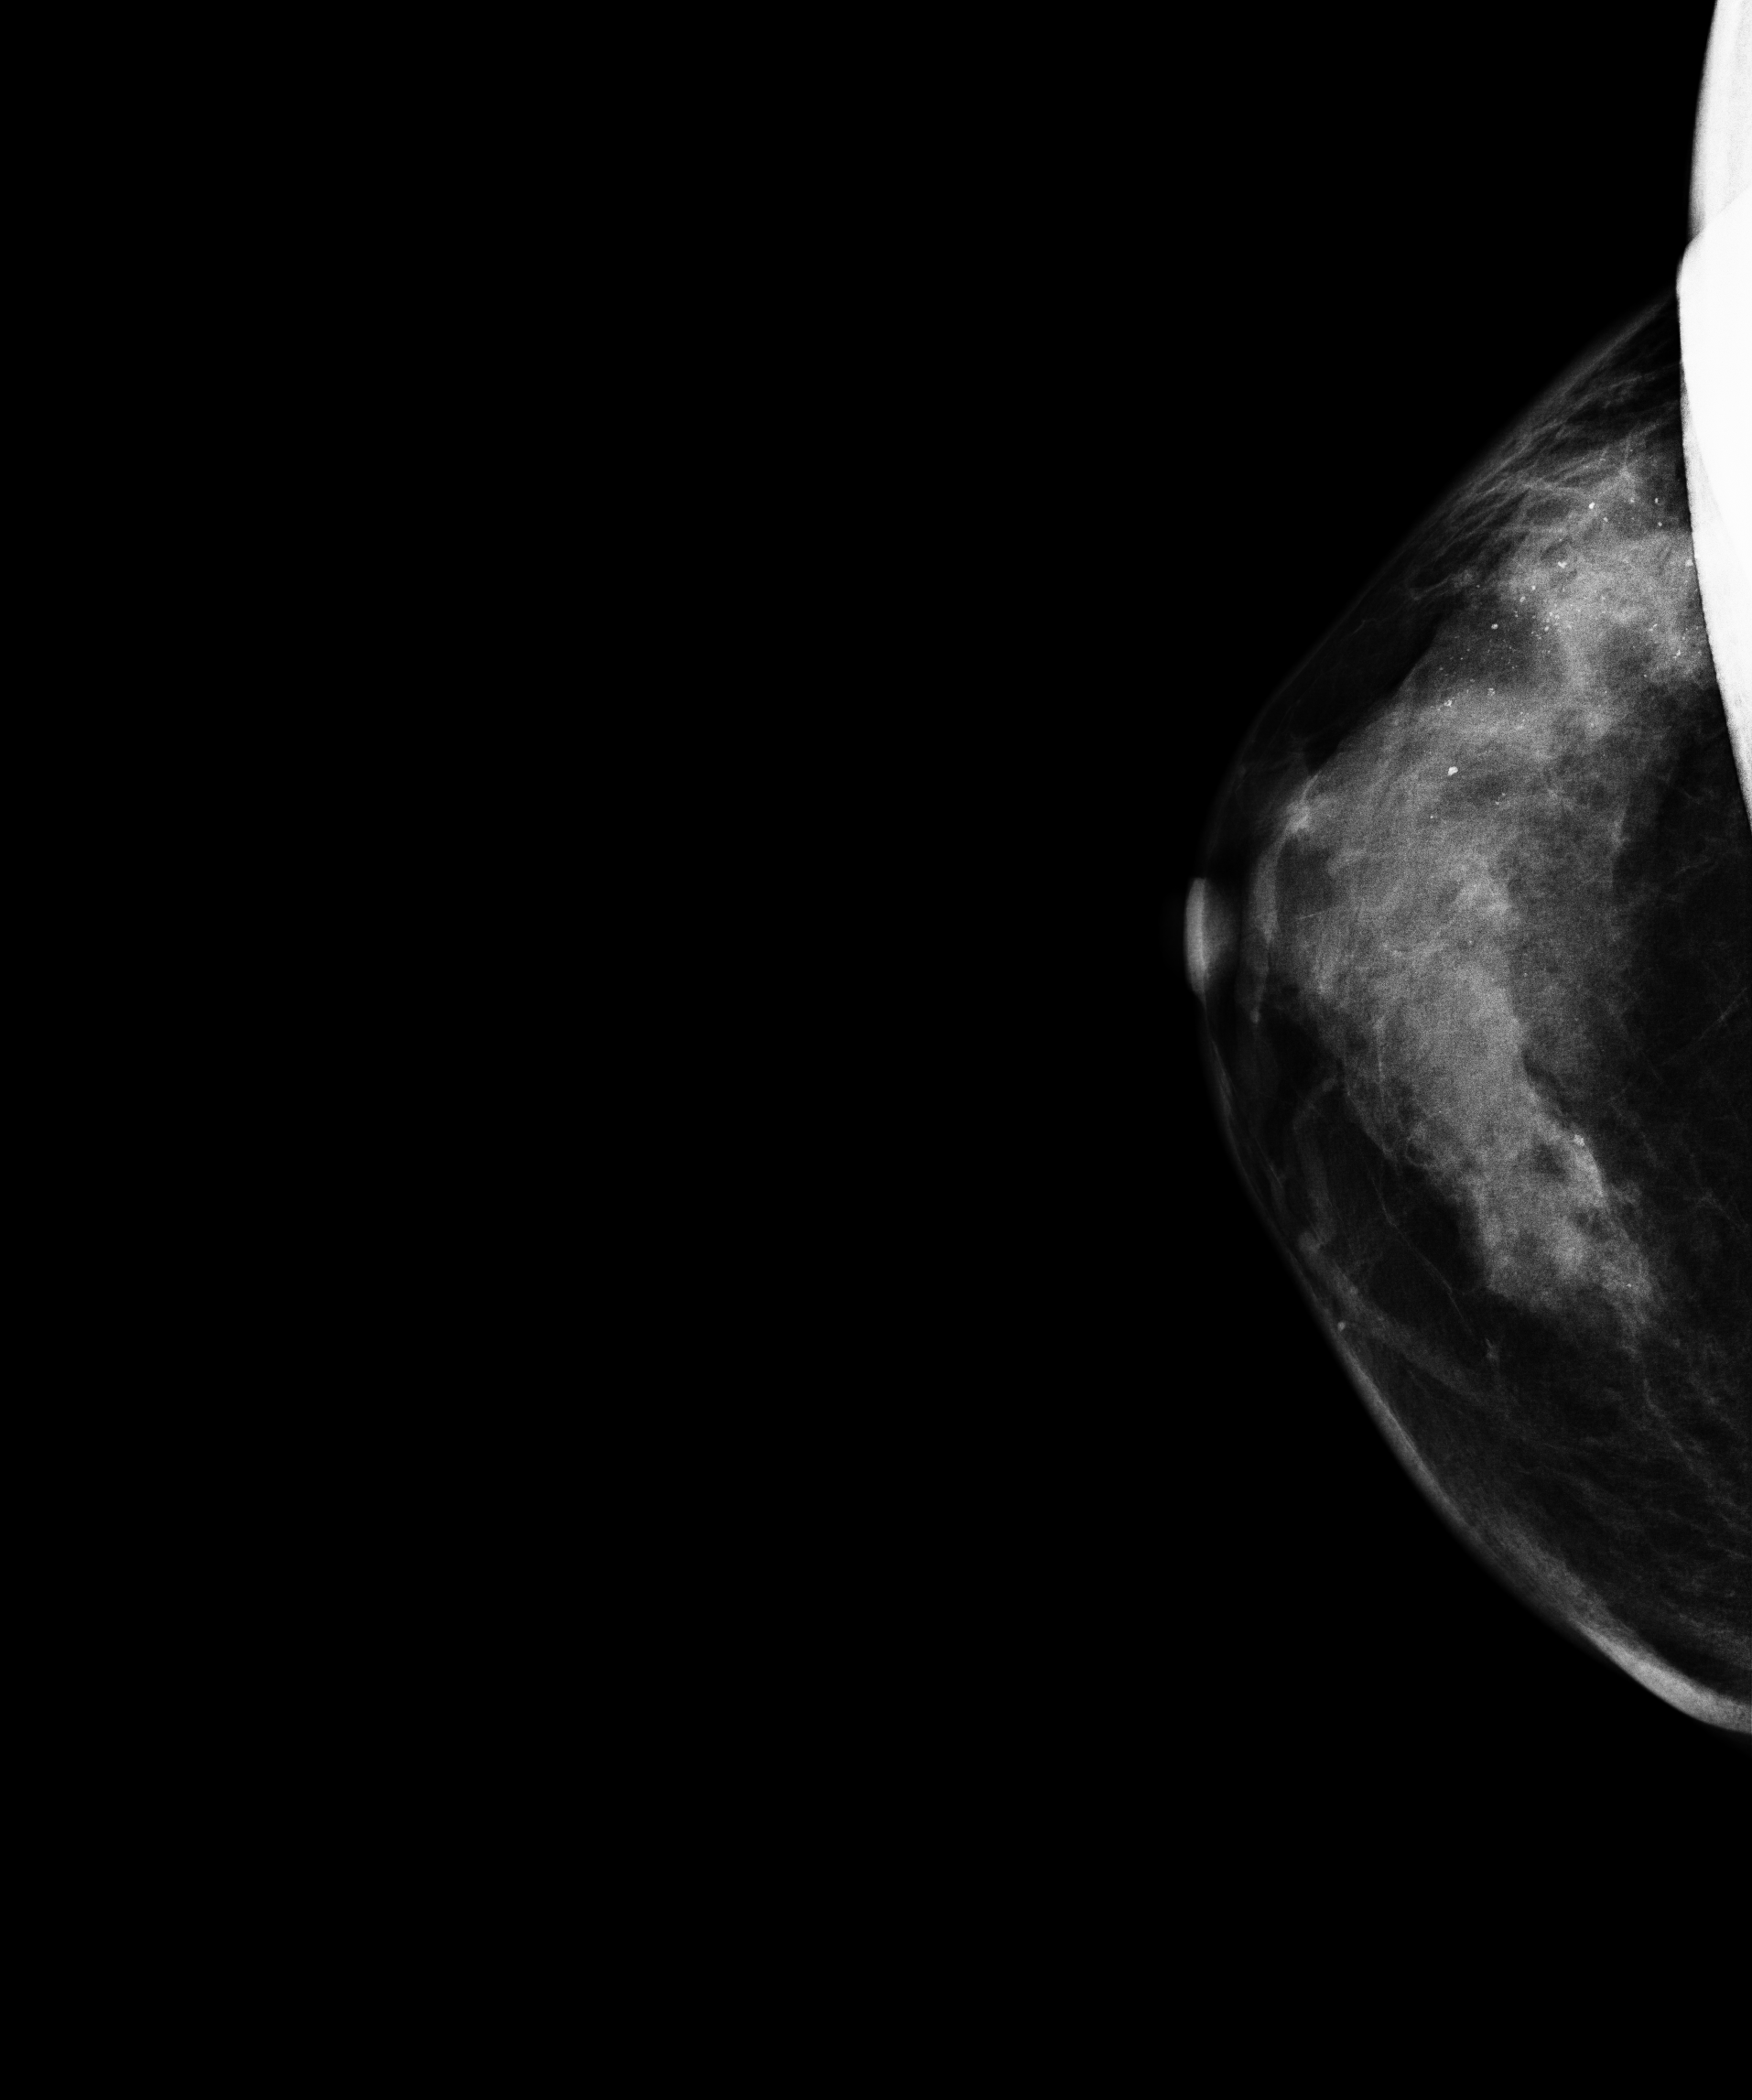
CC mammogram of the right breast. 64-year-old patient.
This breast has calcifications, histologically confirmed malignant.